Medio-lateral oblique mammogram of the left breast. 42-year-old patient.
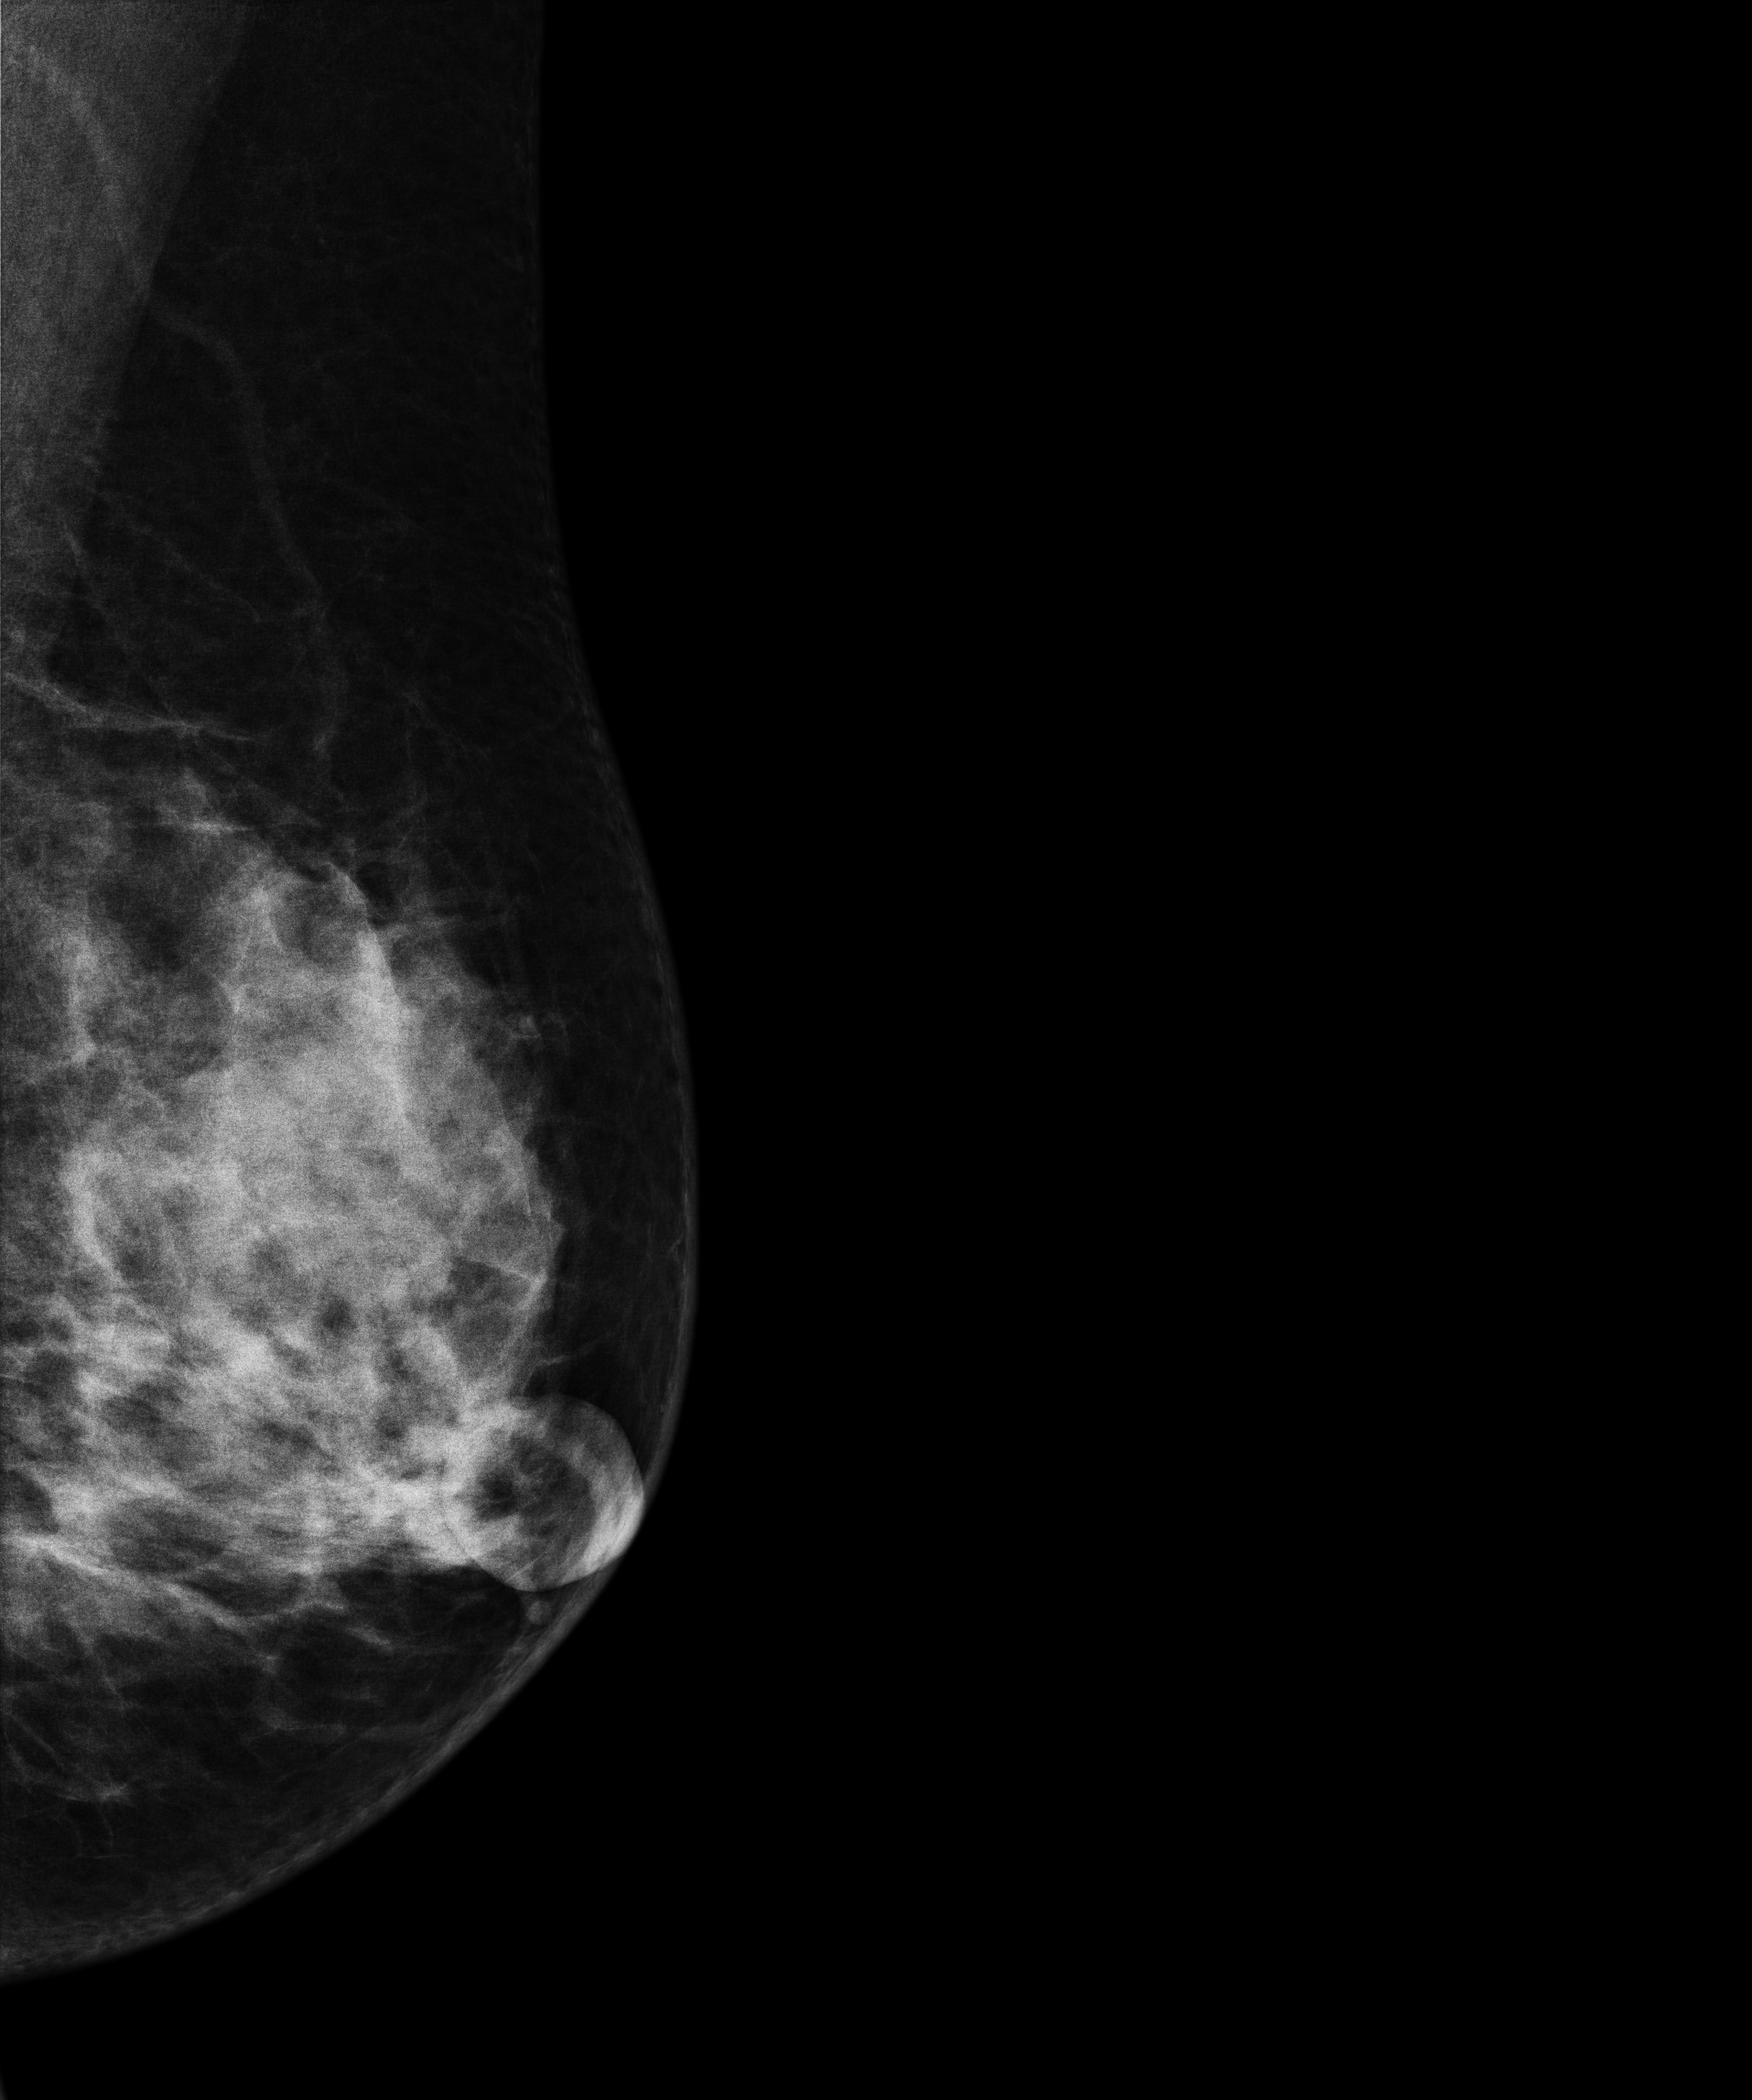
Contralateral breast — no documented abnormality on this side.